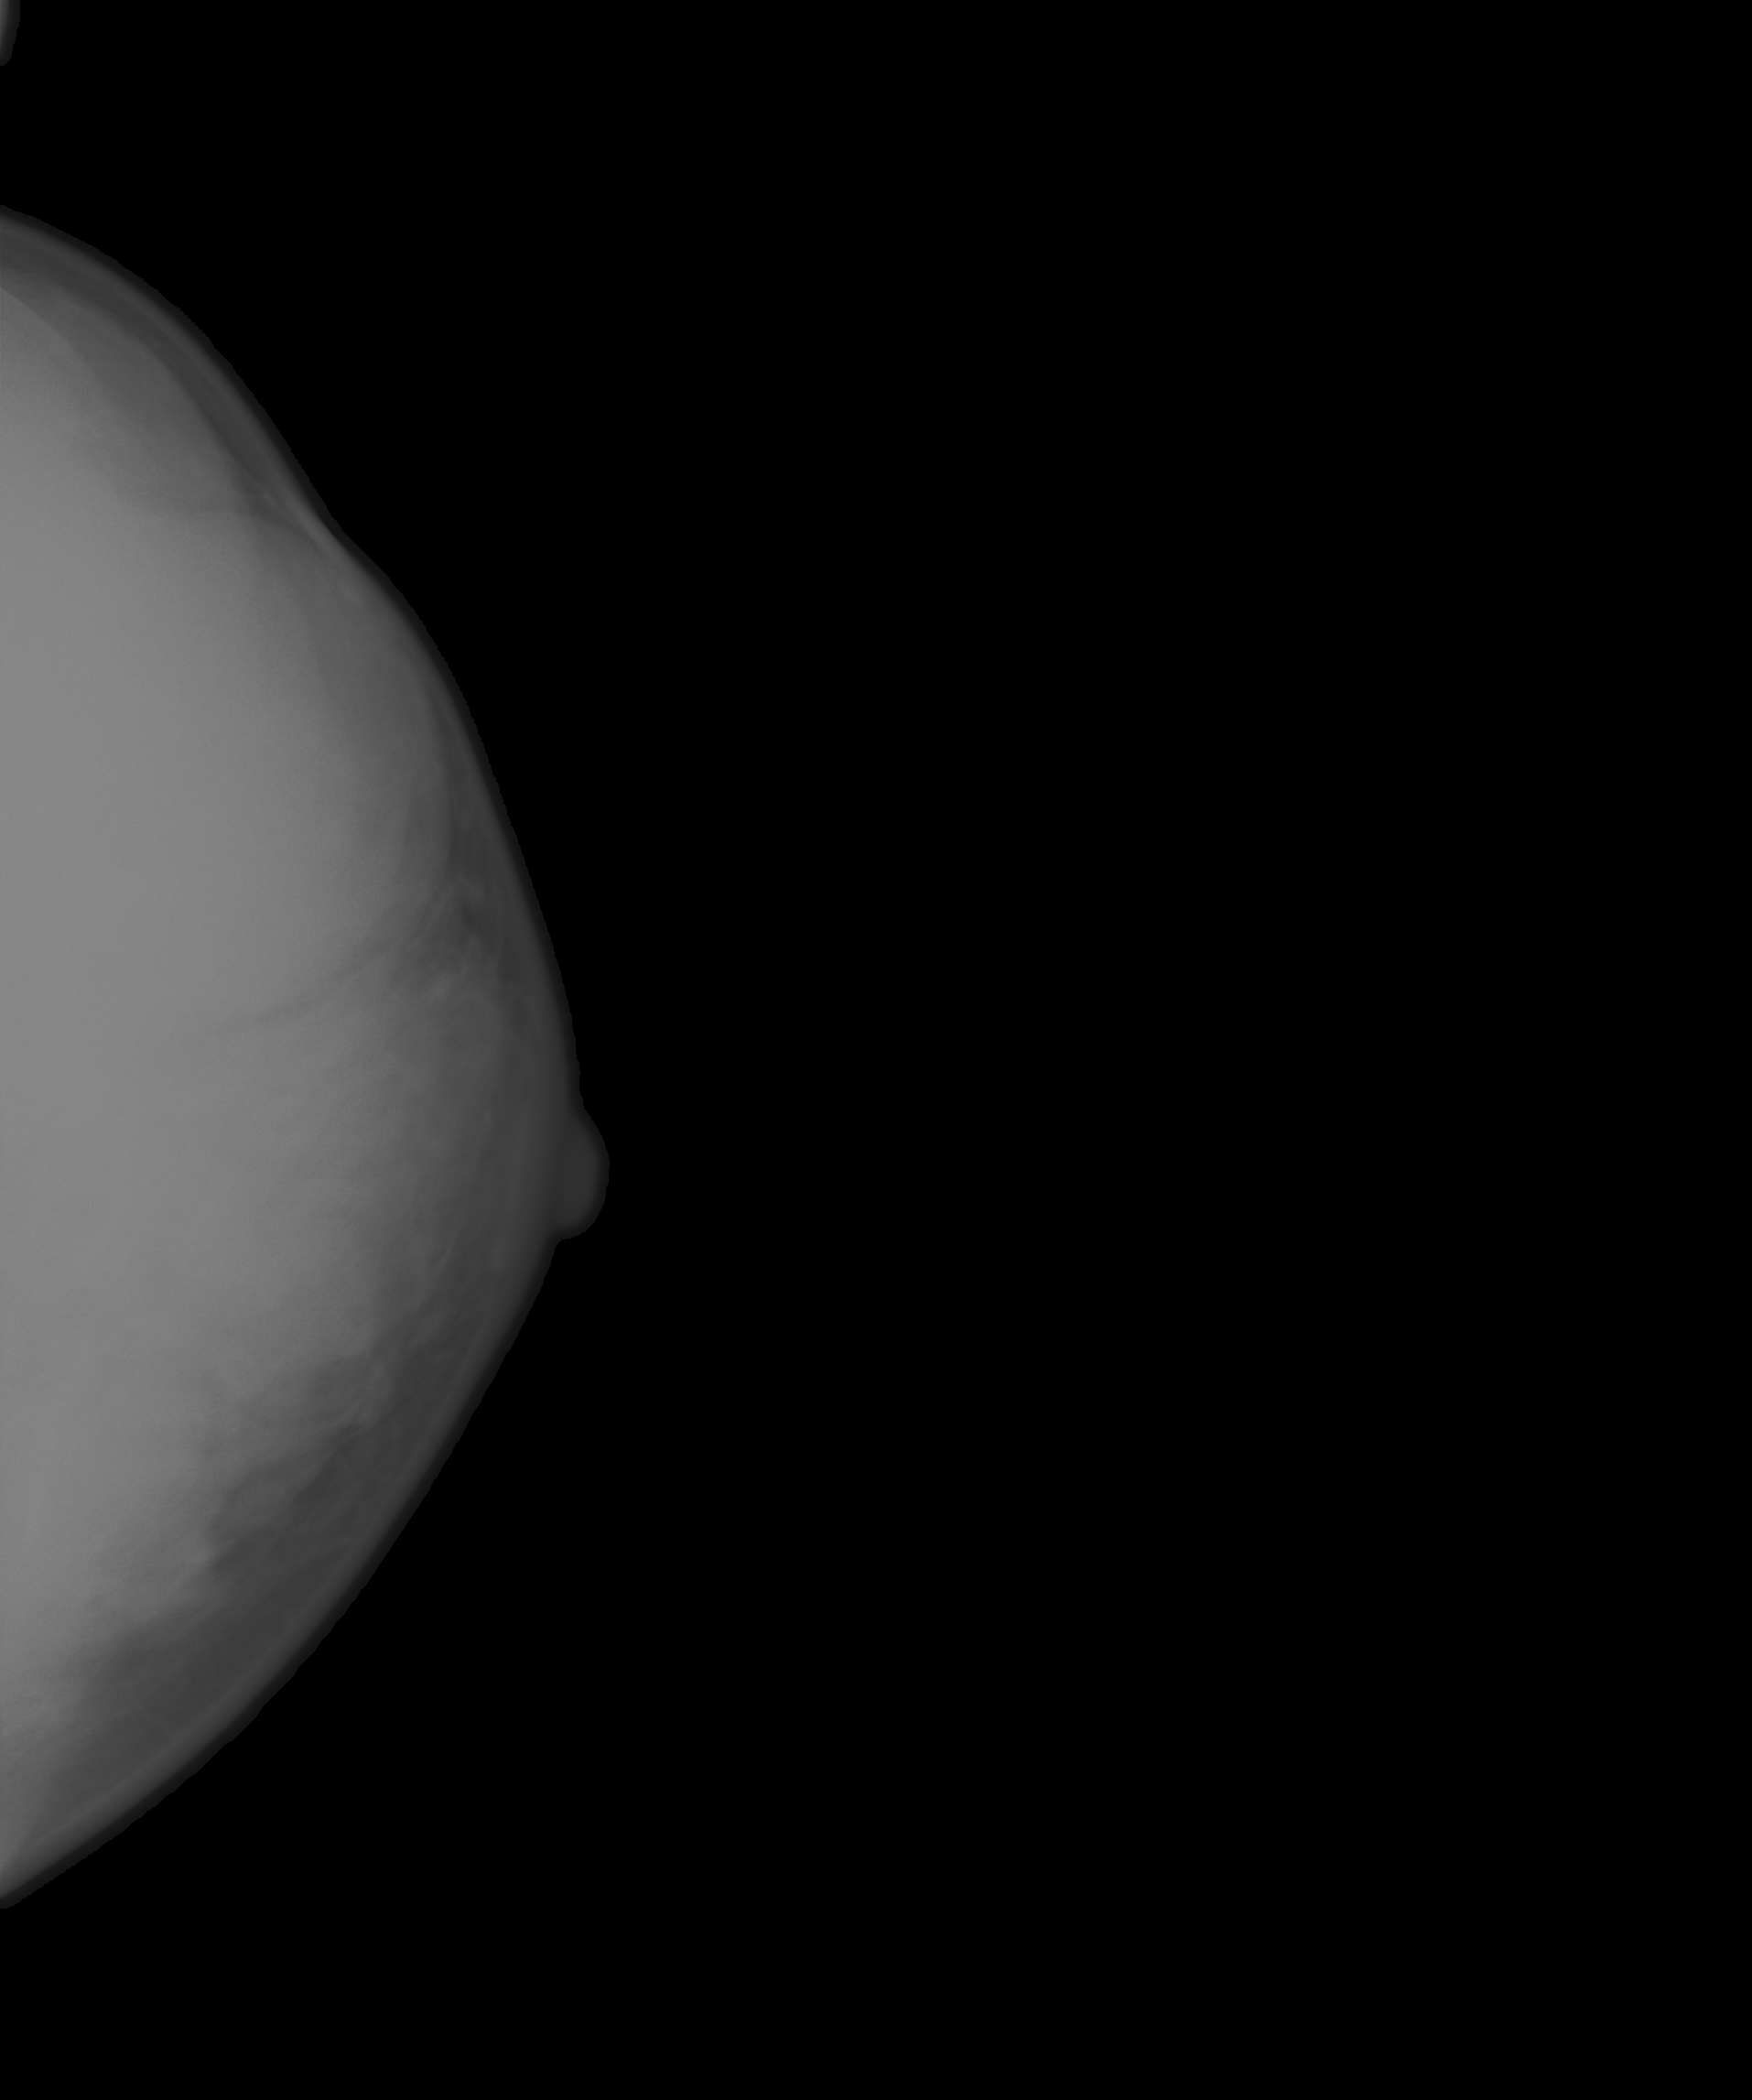
Digital mammography. Left breast, cranio-caudal projection. 35 y/o patient.
This breast has a mass, biopsy-proven benign.